Mammogram — right MLO. 28 y/o patient.
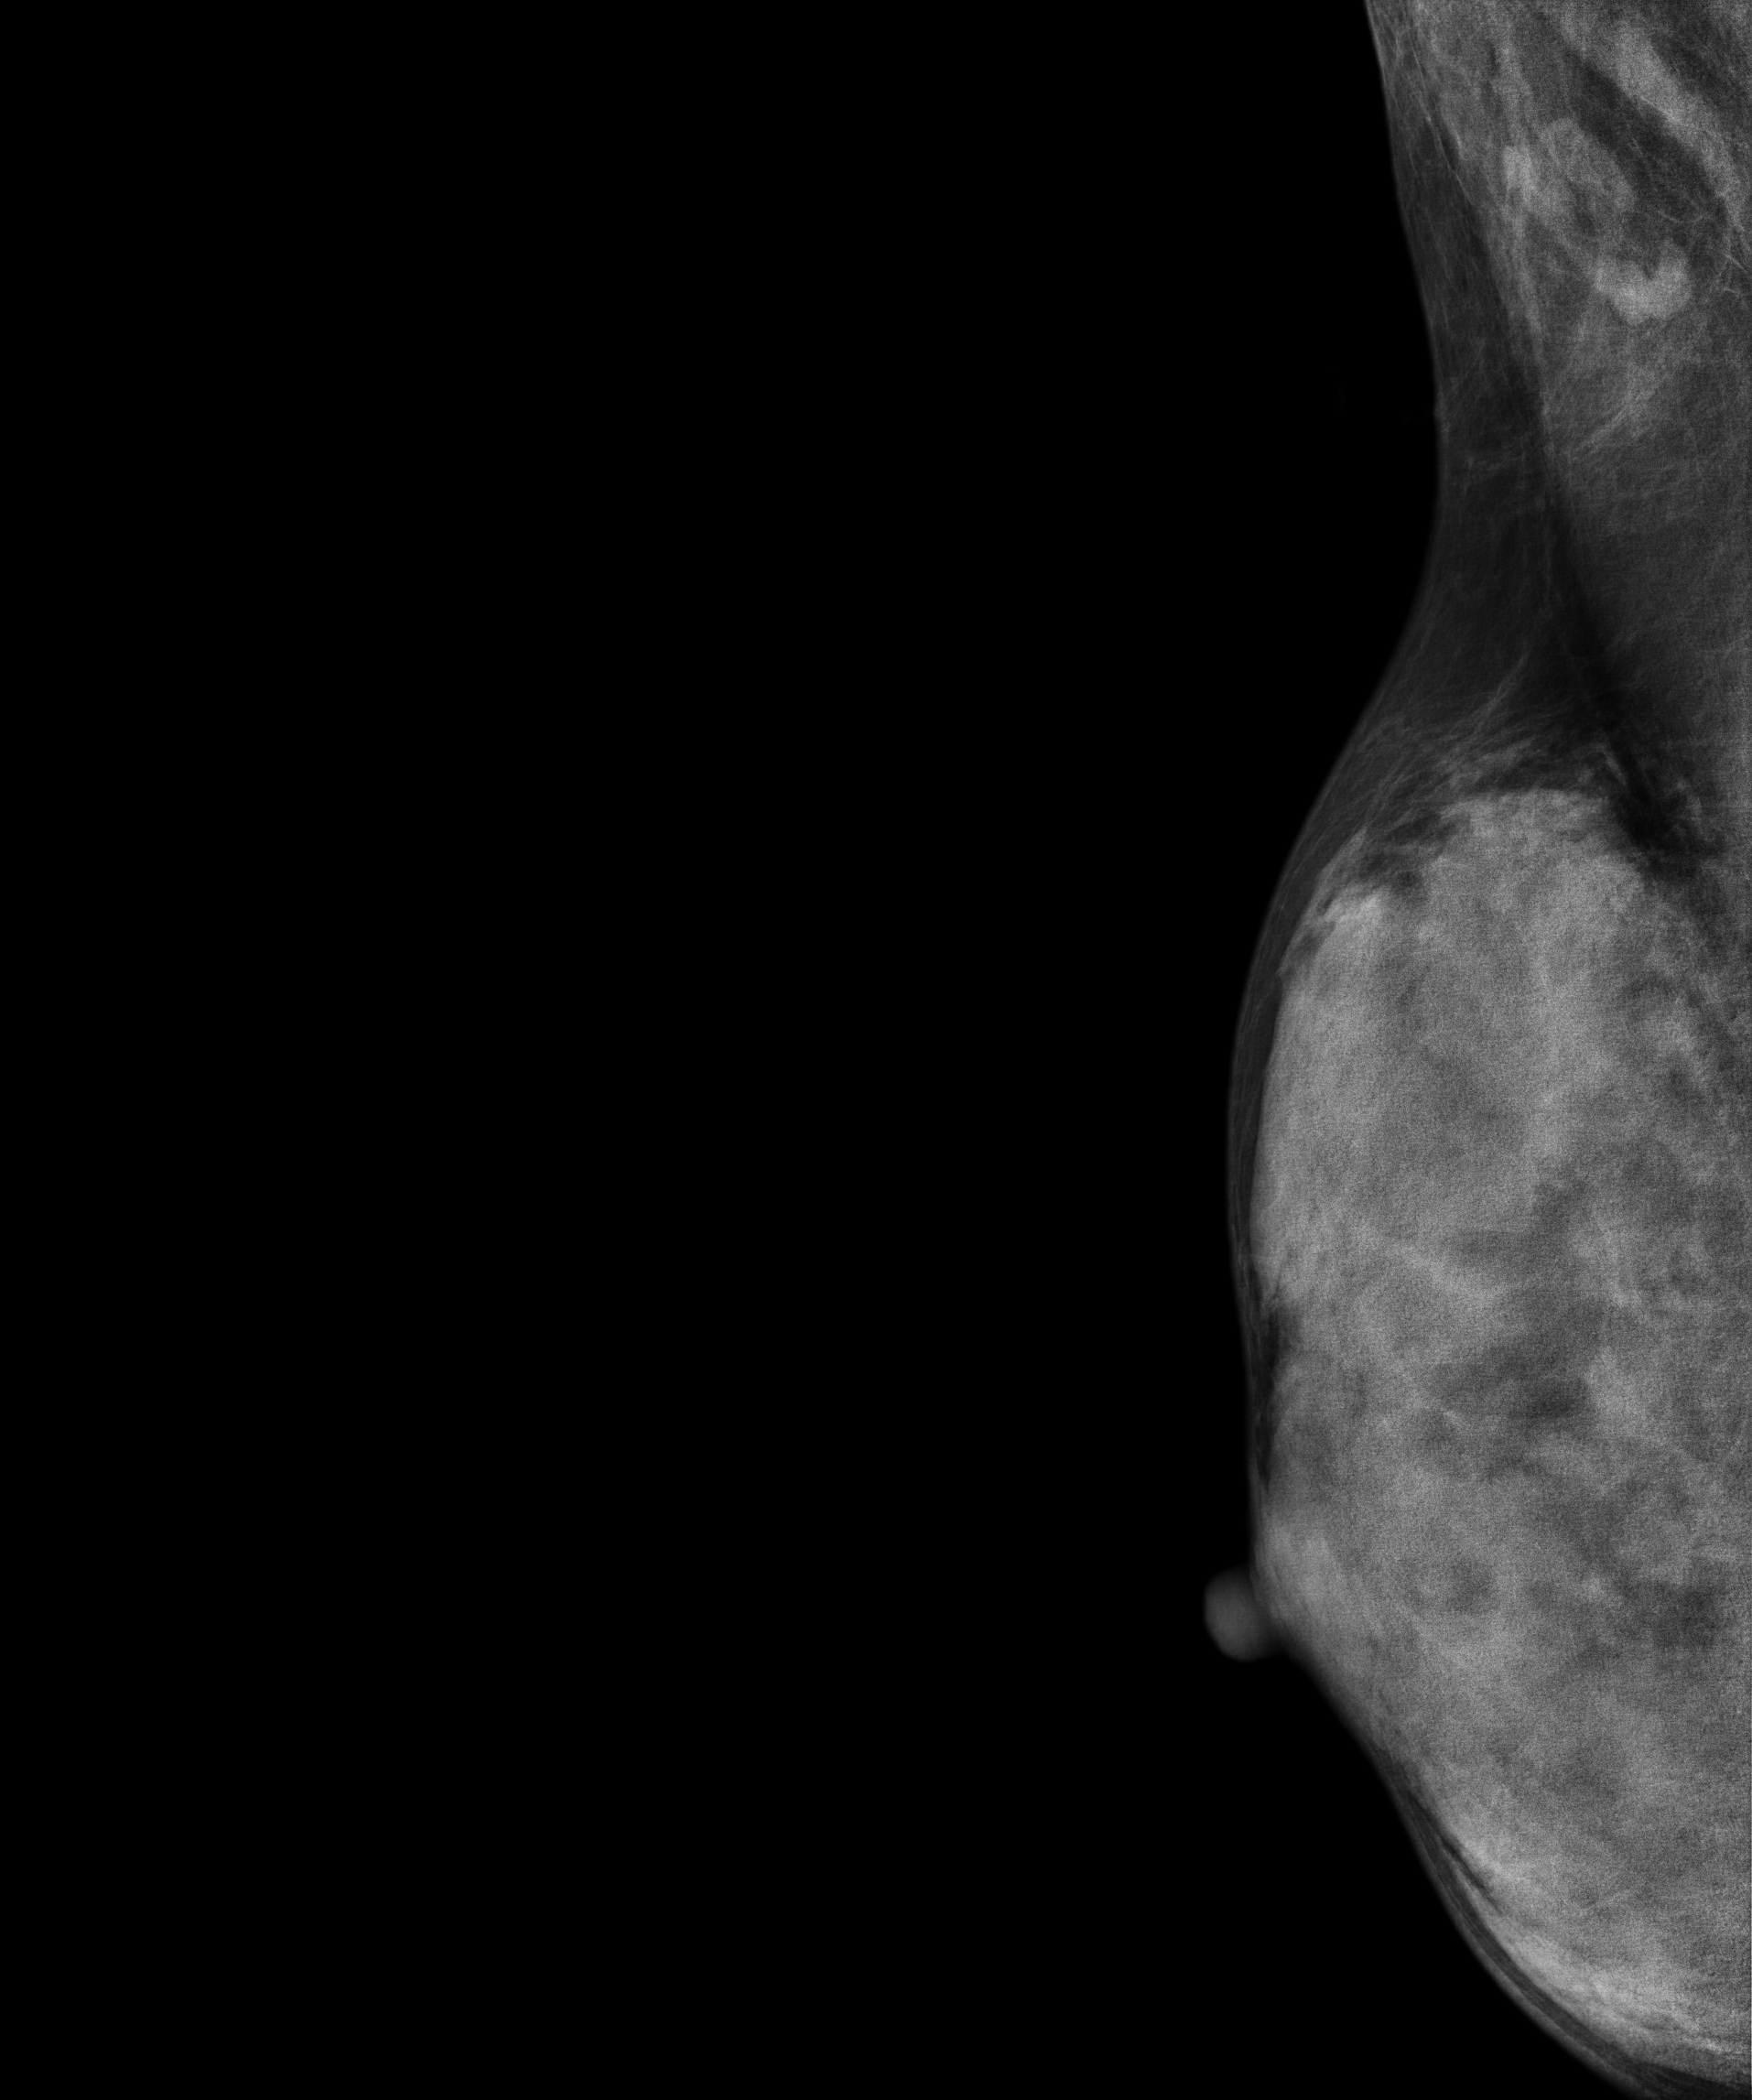
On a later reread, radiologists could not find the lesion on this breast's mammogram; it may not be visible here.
This breast has a mass, histologically confirmed malignant. Molecular subtype: triple-negative.